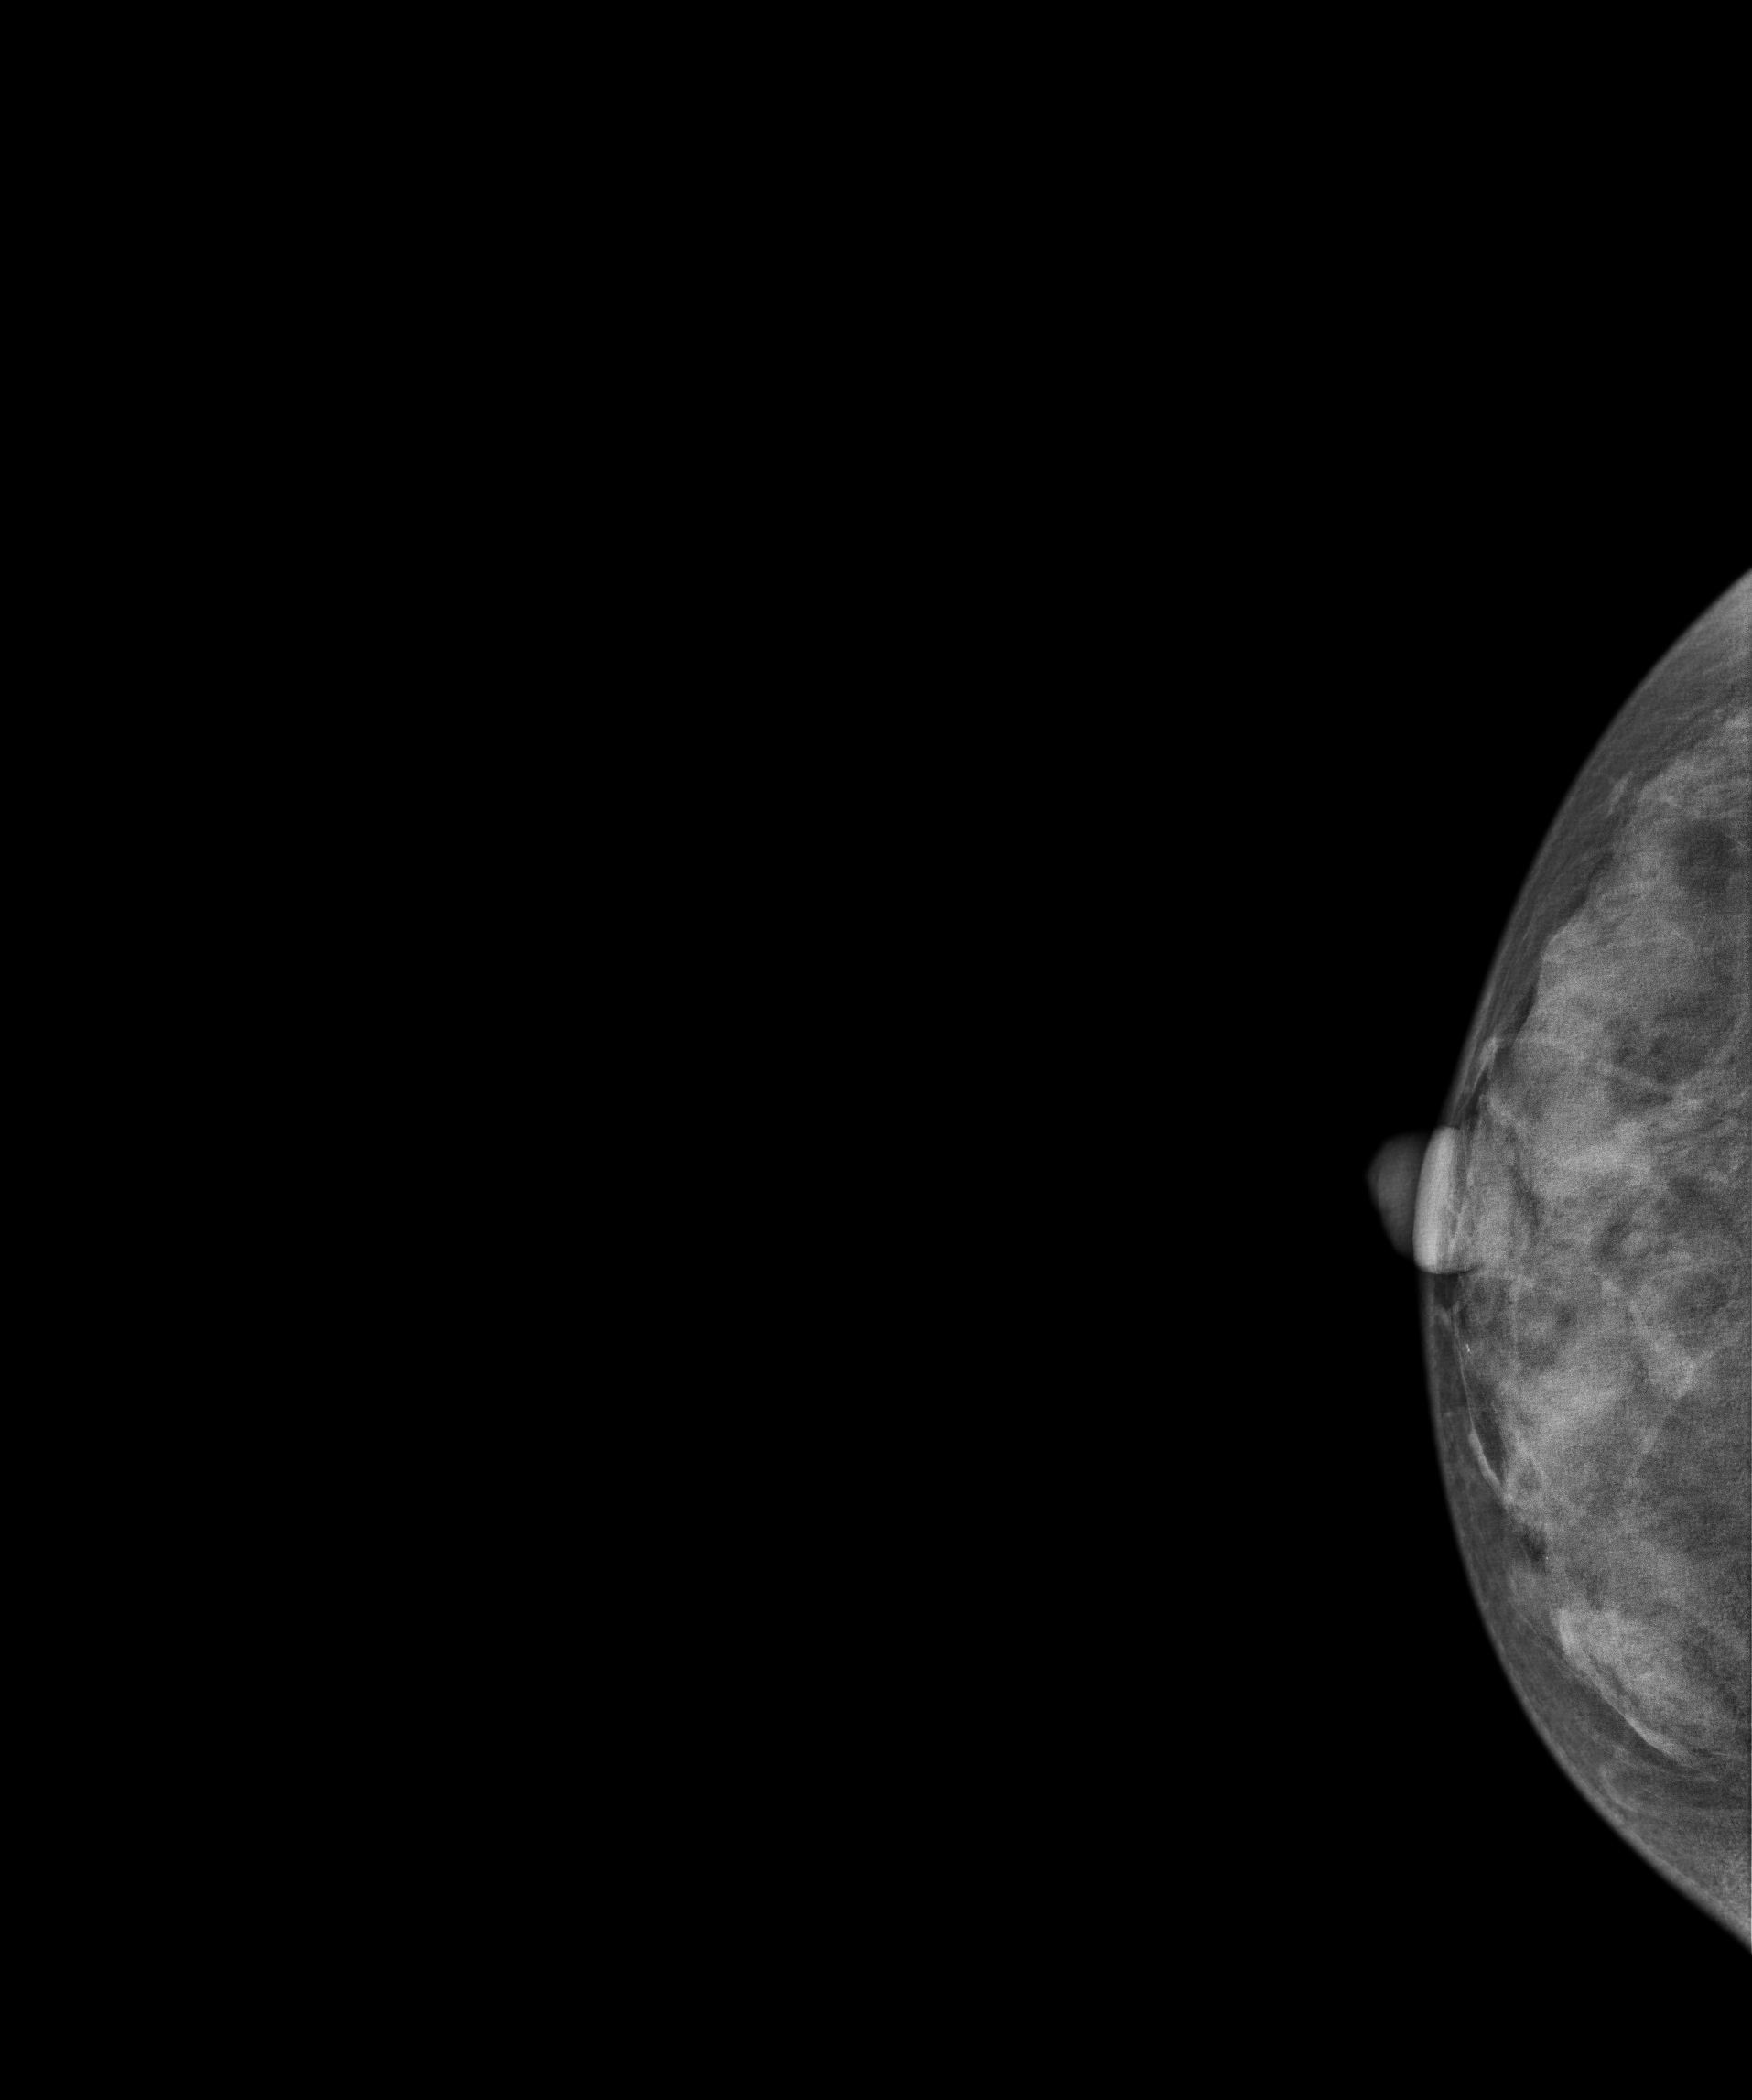
Cranio-caudal mammogram of the right breast. Patient age 31.
This breast has a mass, biopsy-confirmed malignant. Molecular subtype: luminal B.